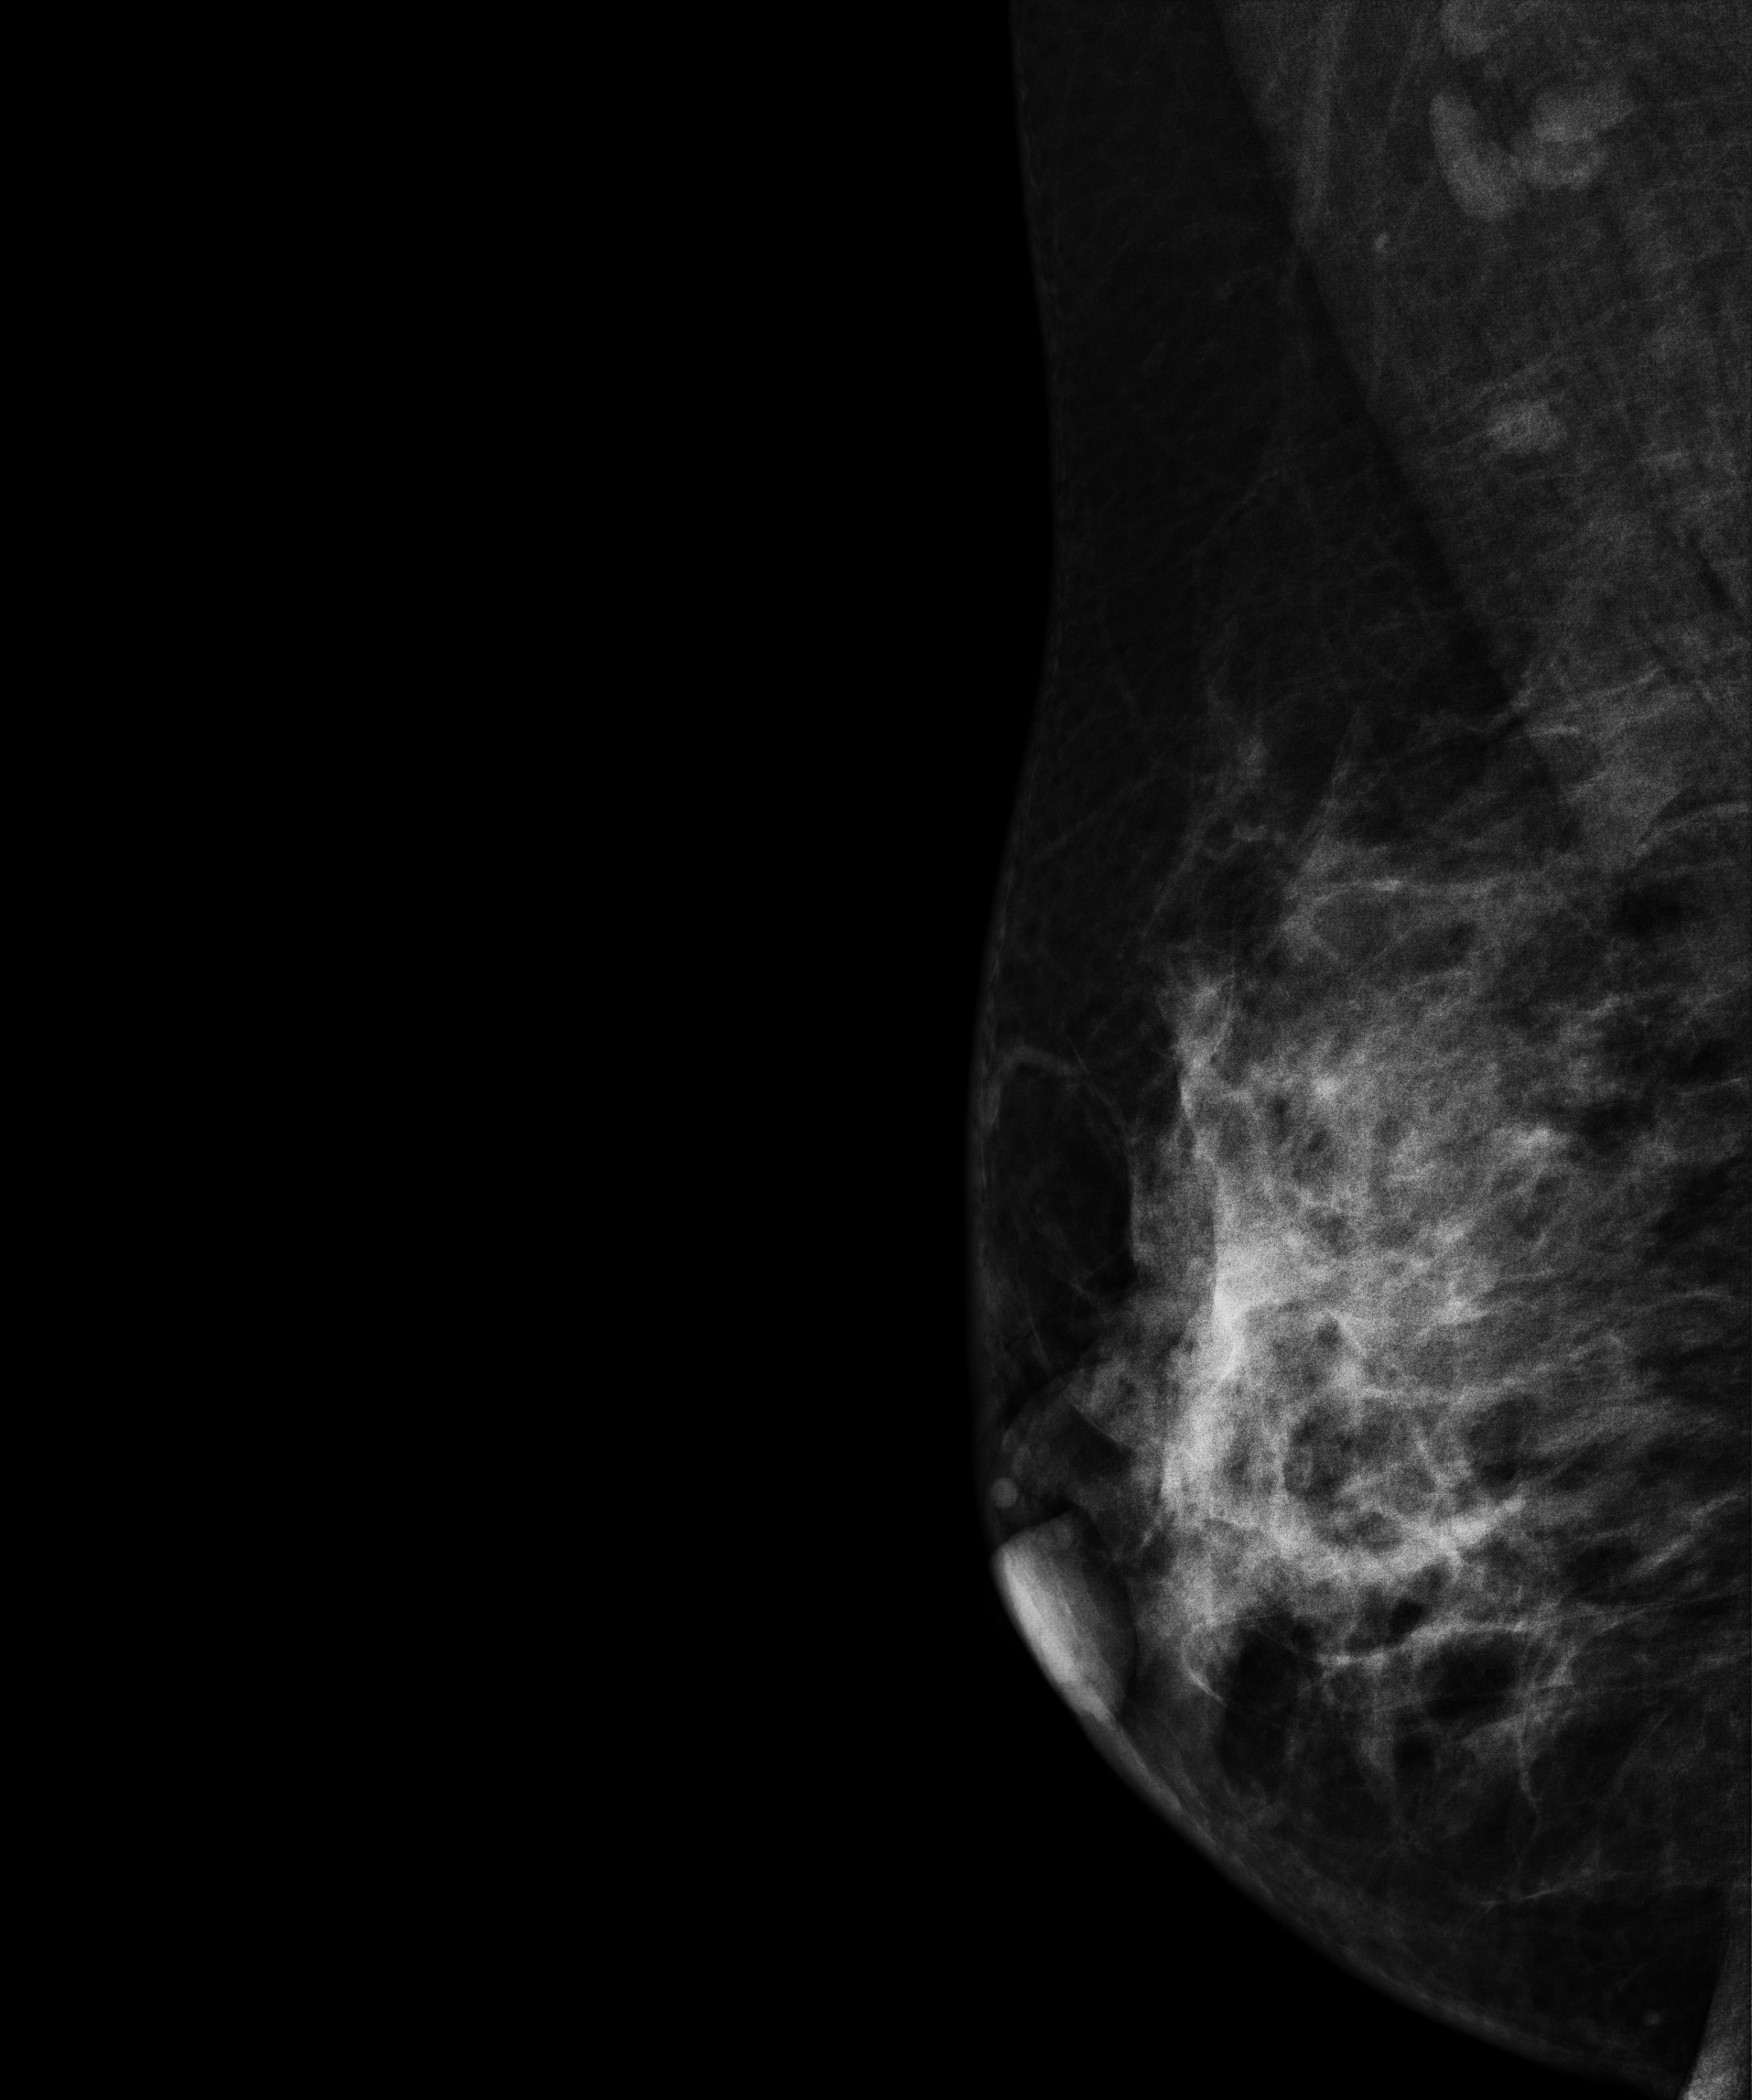
Digital mammography. Right breast, MLO projection. Patient age 42.
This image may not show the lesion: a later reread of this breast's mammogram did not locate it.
This breast has a mass, biopsy-proven malignant. Molecular subtype: luminal B.